Right-breast mammogram, MLO. 38-year-old patient.
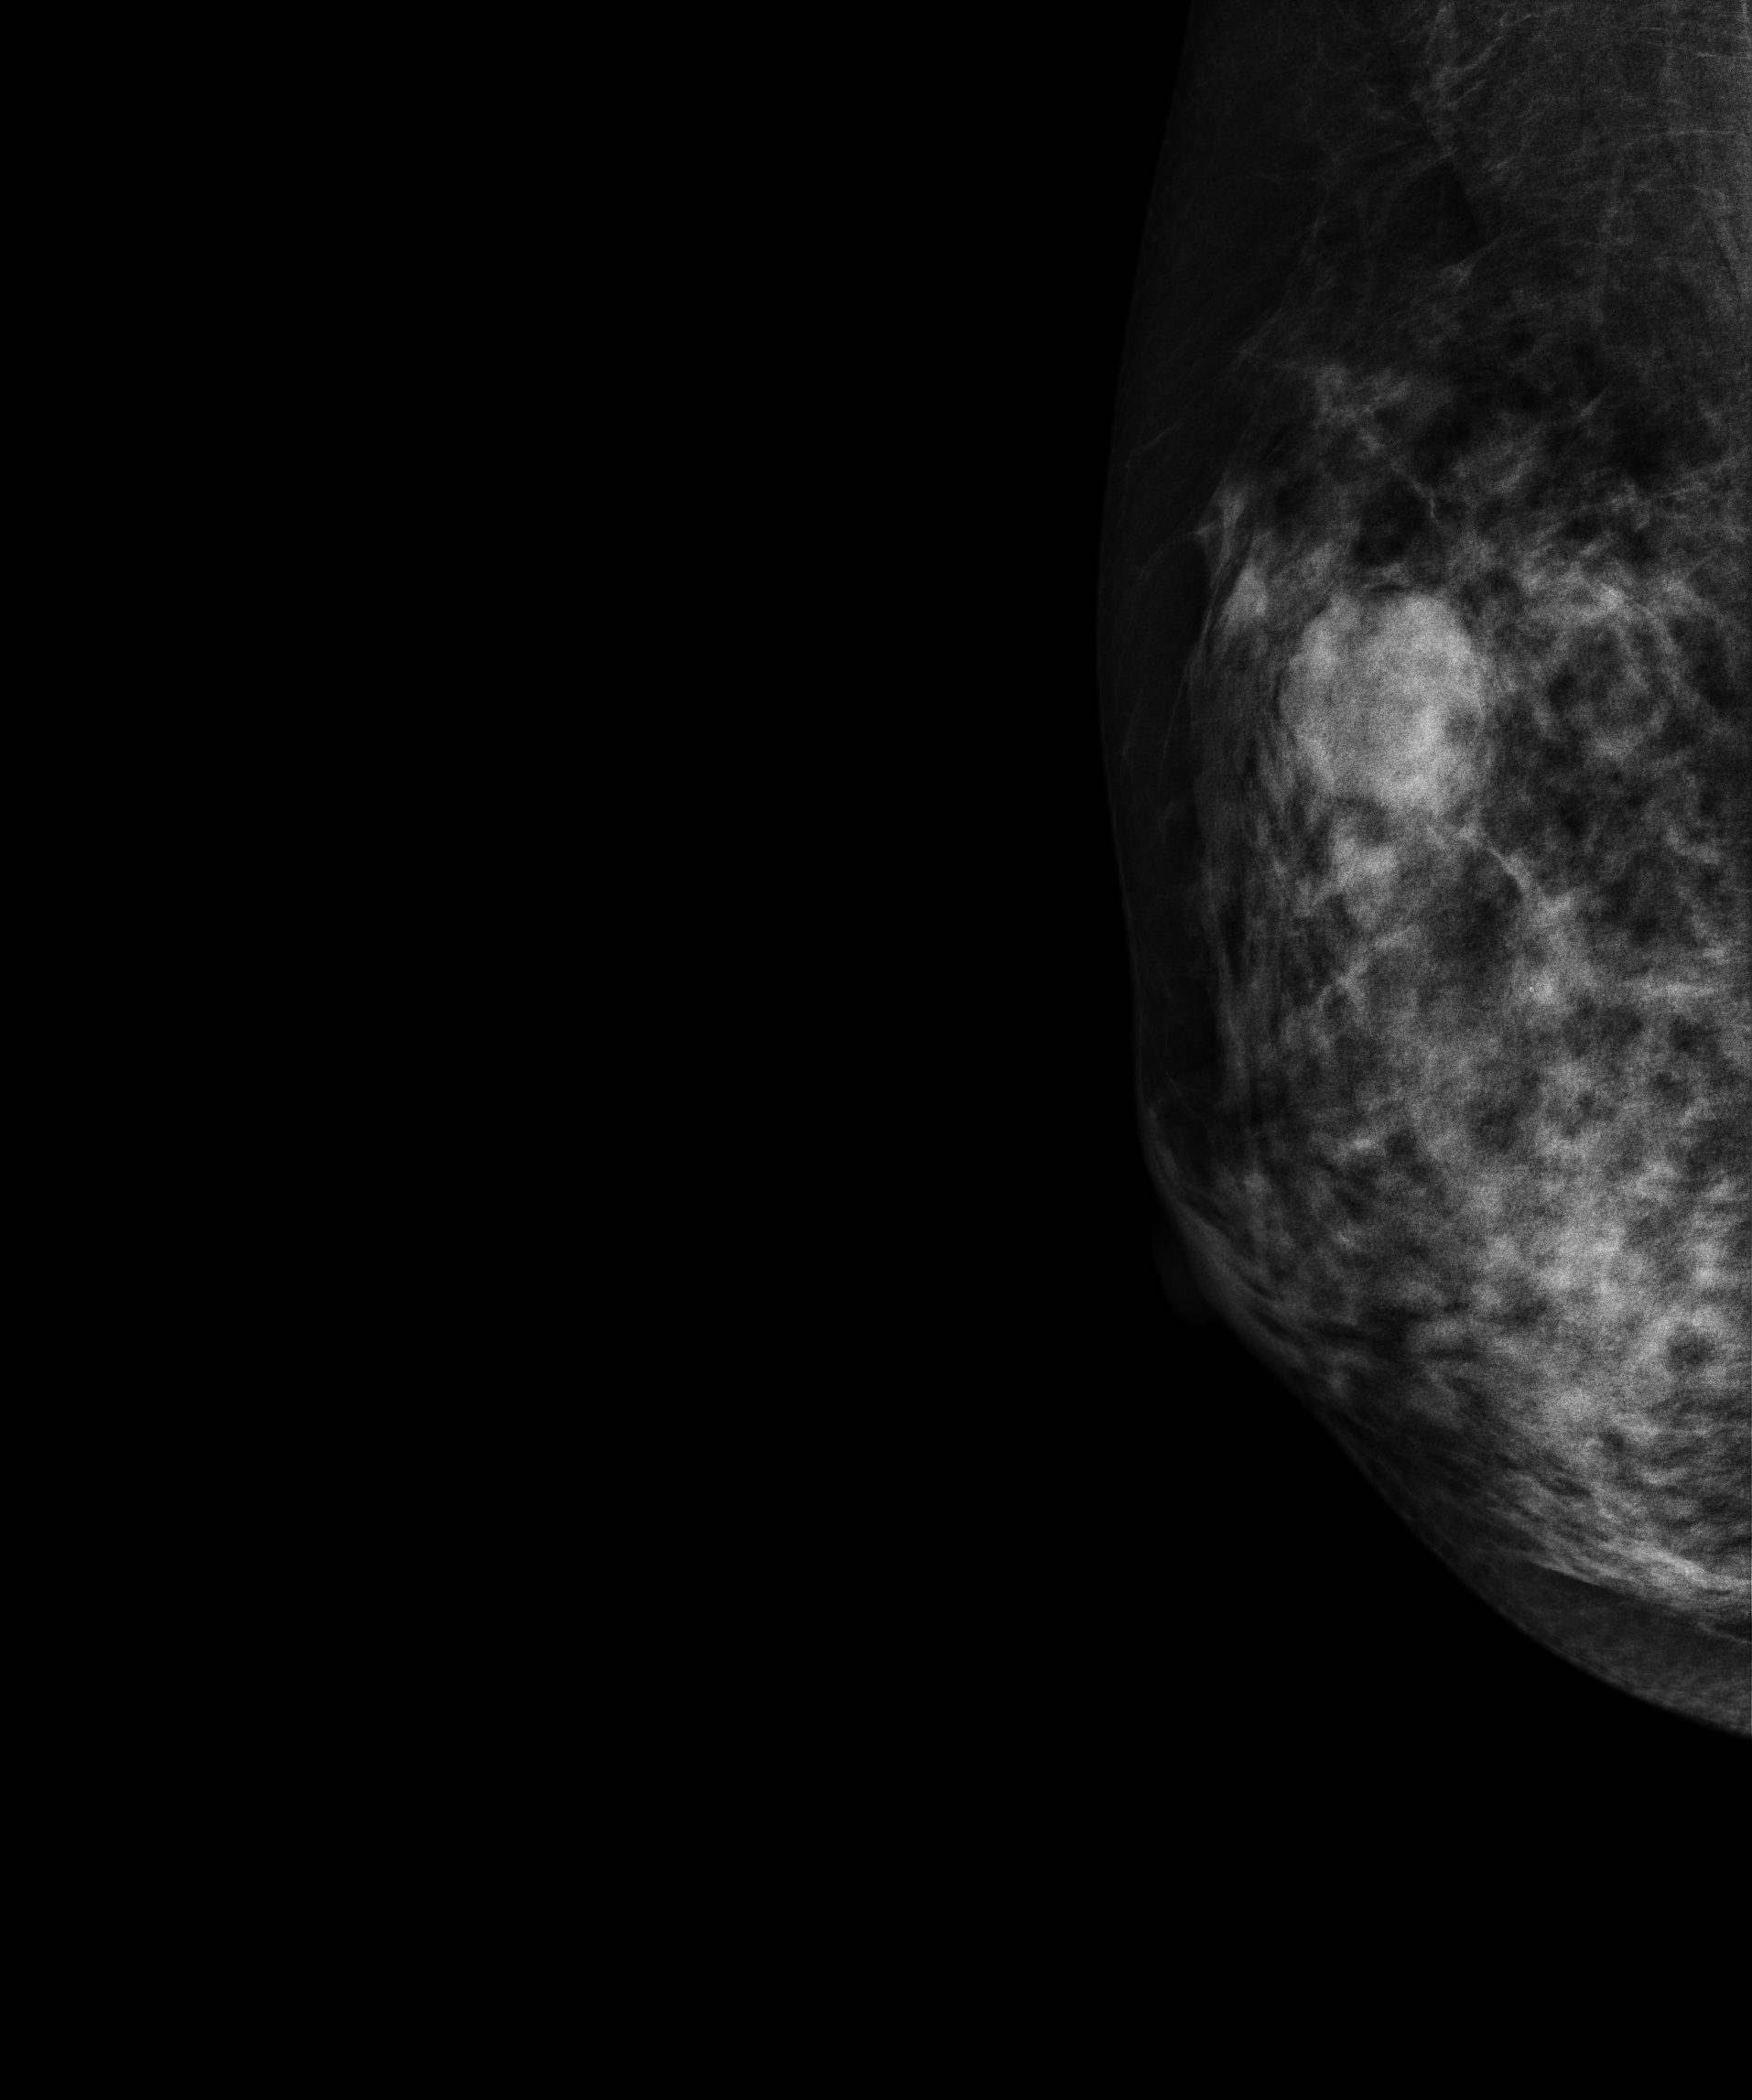
This breast has a mass, pathology-confirmed benign.